MLO mammogram of the right breast. 44 y/o patient.
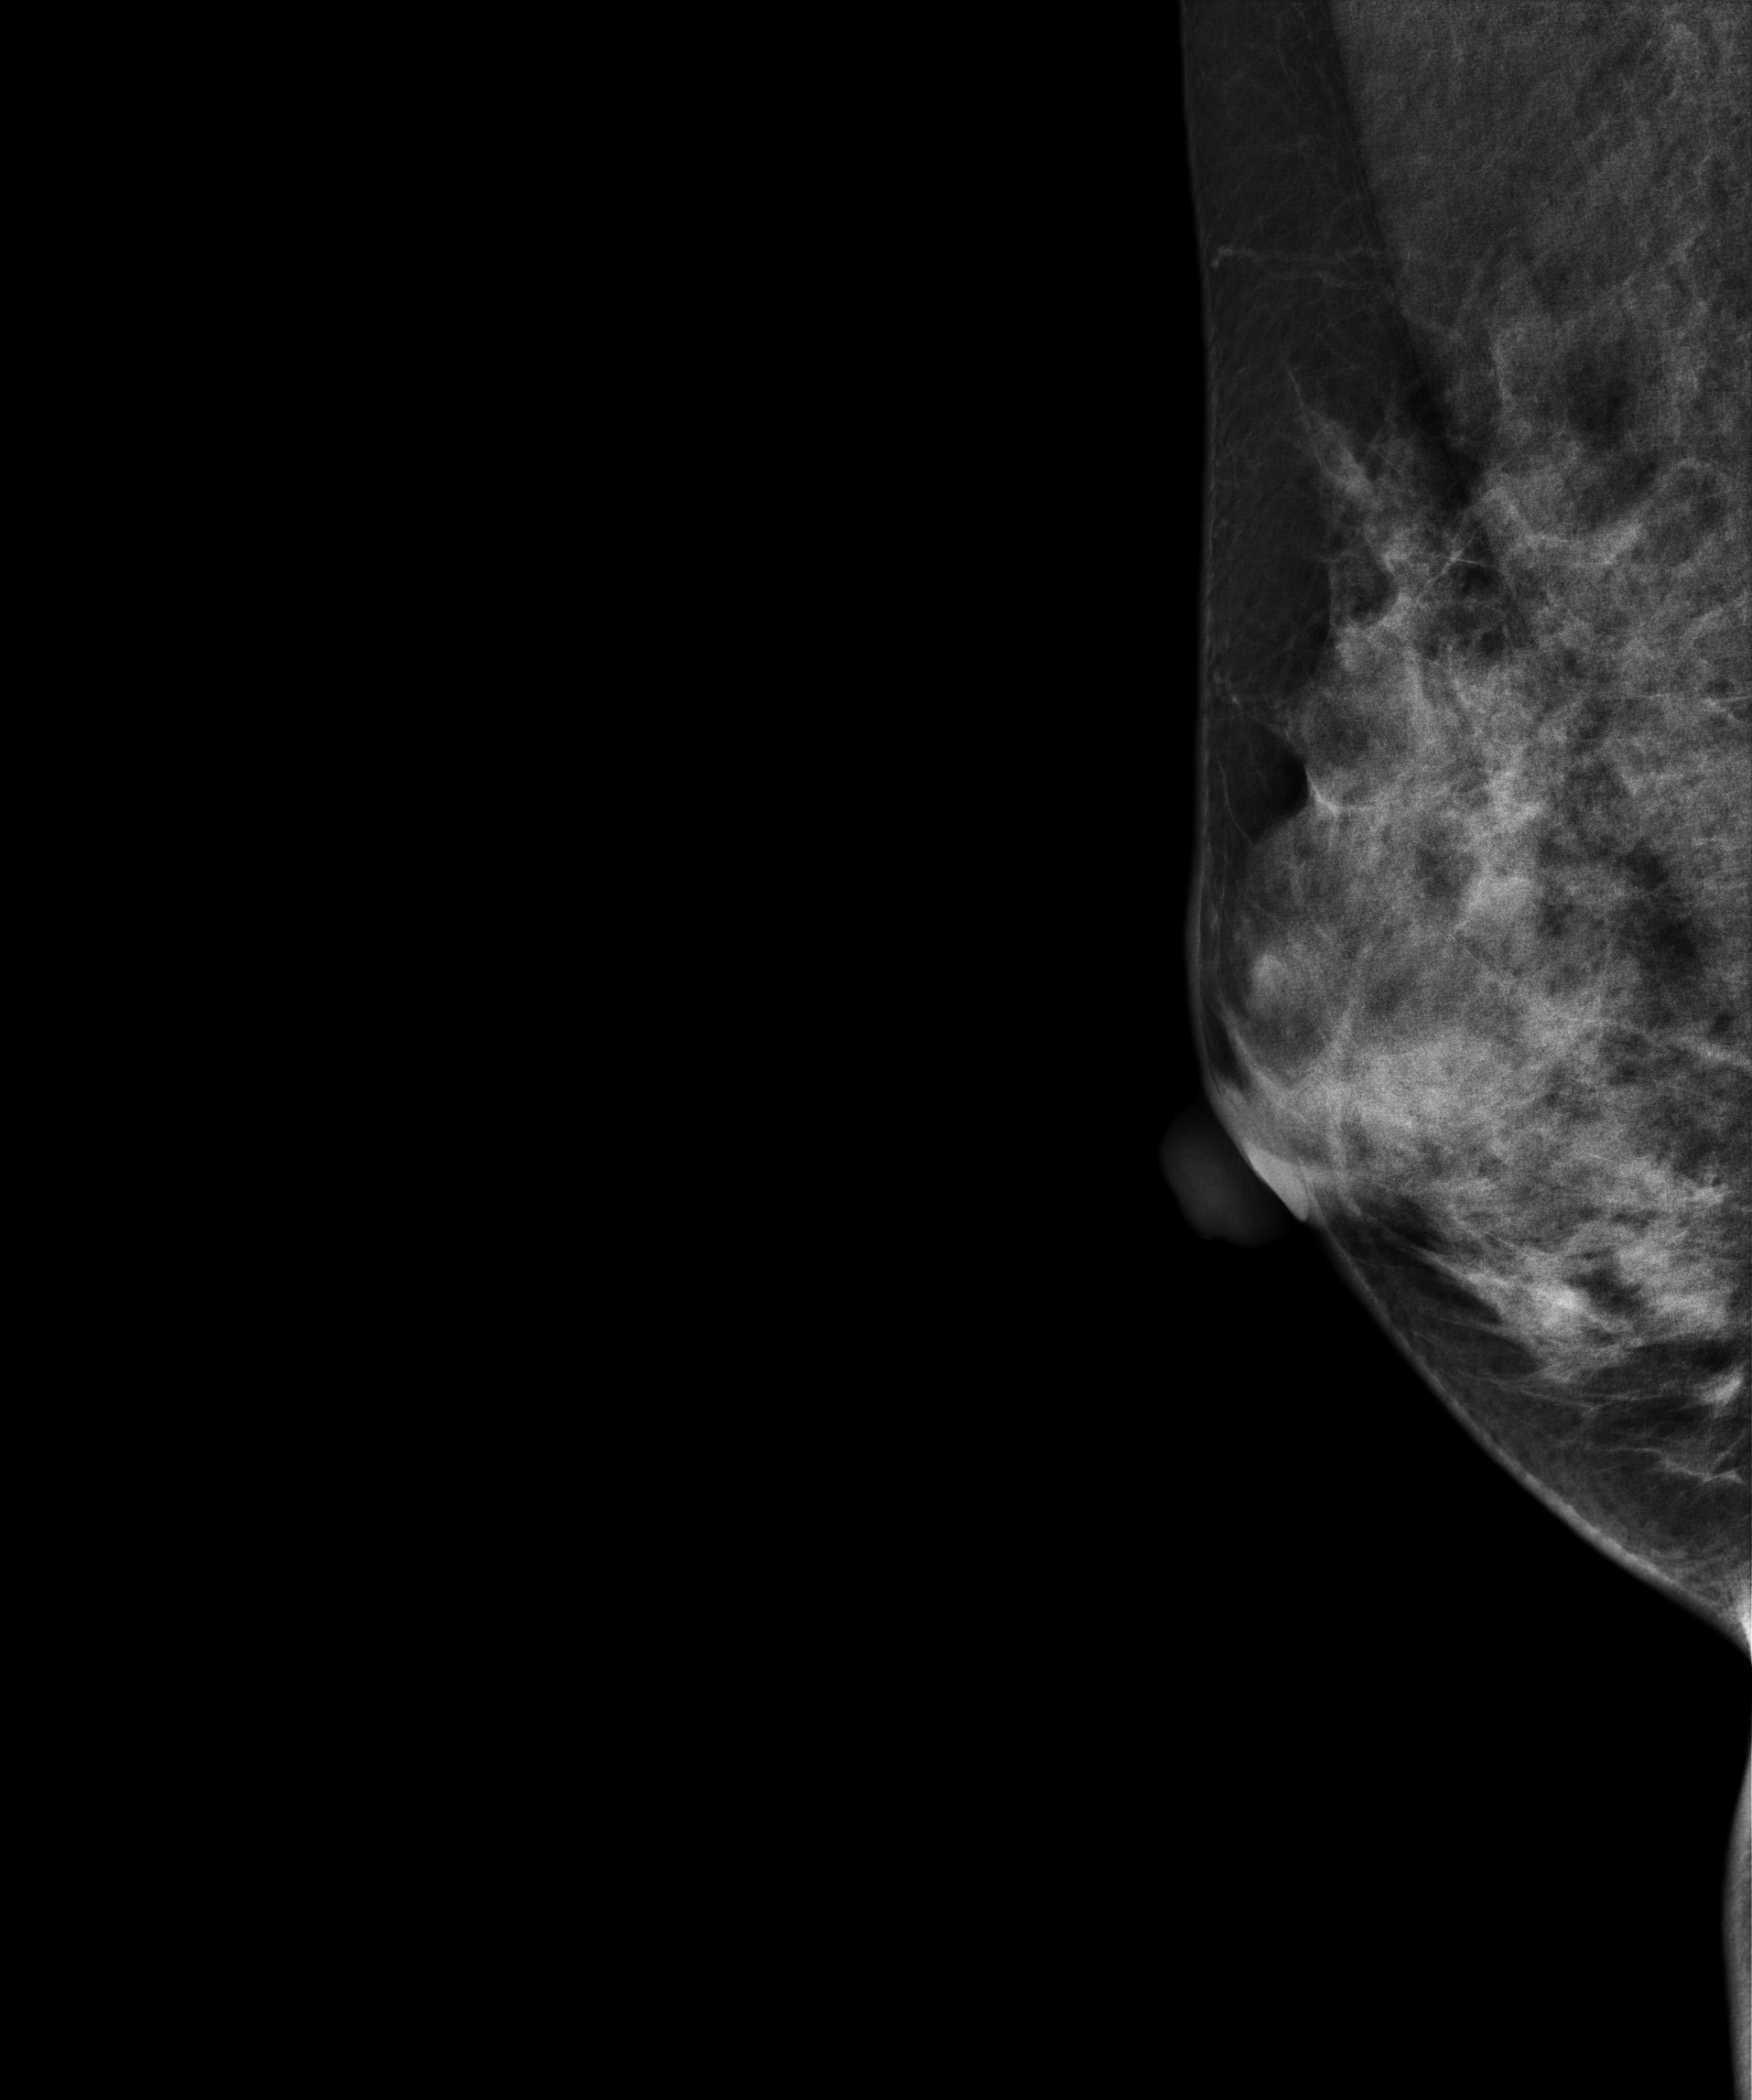
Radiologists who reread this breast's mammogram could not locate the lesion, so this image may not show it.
This breast has a mass, histologically confirmed benign.